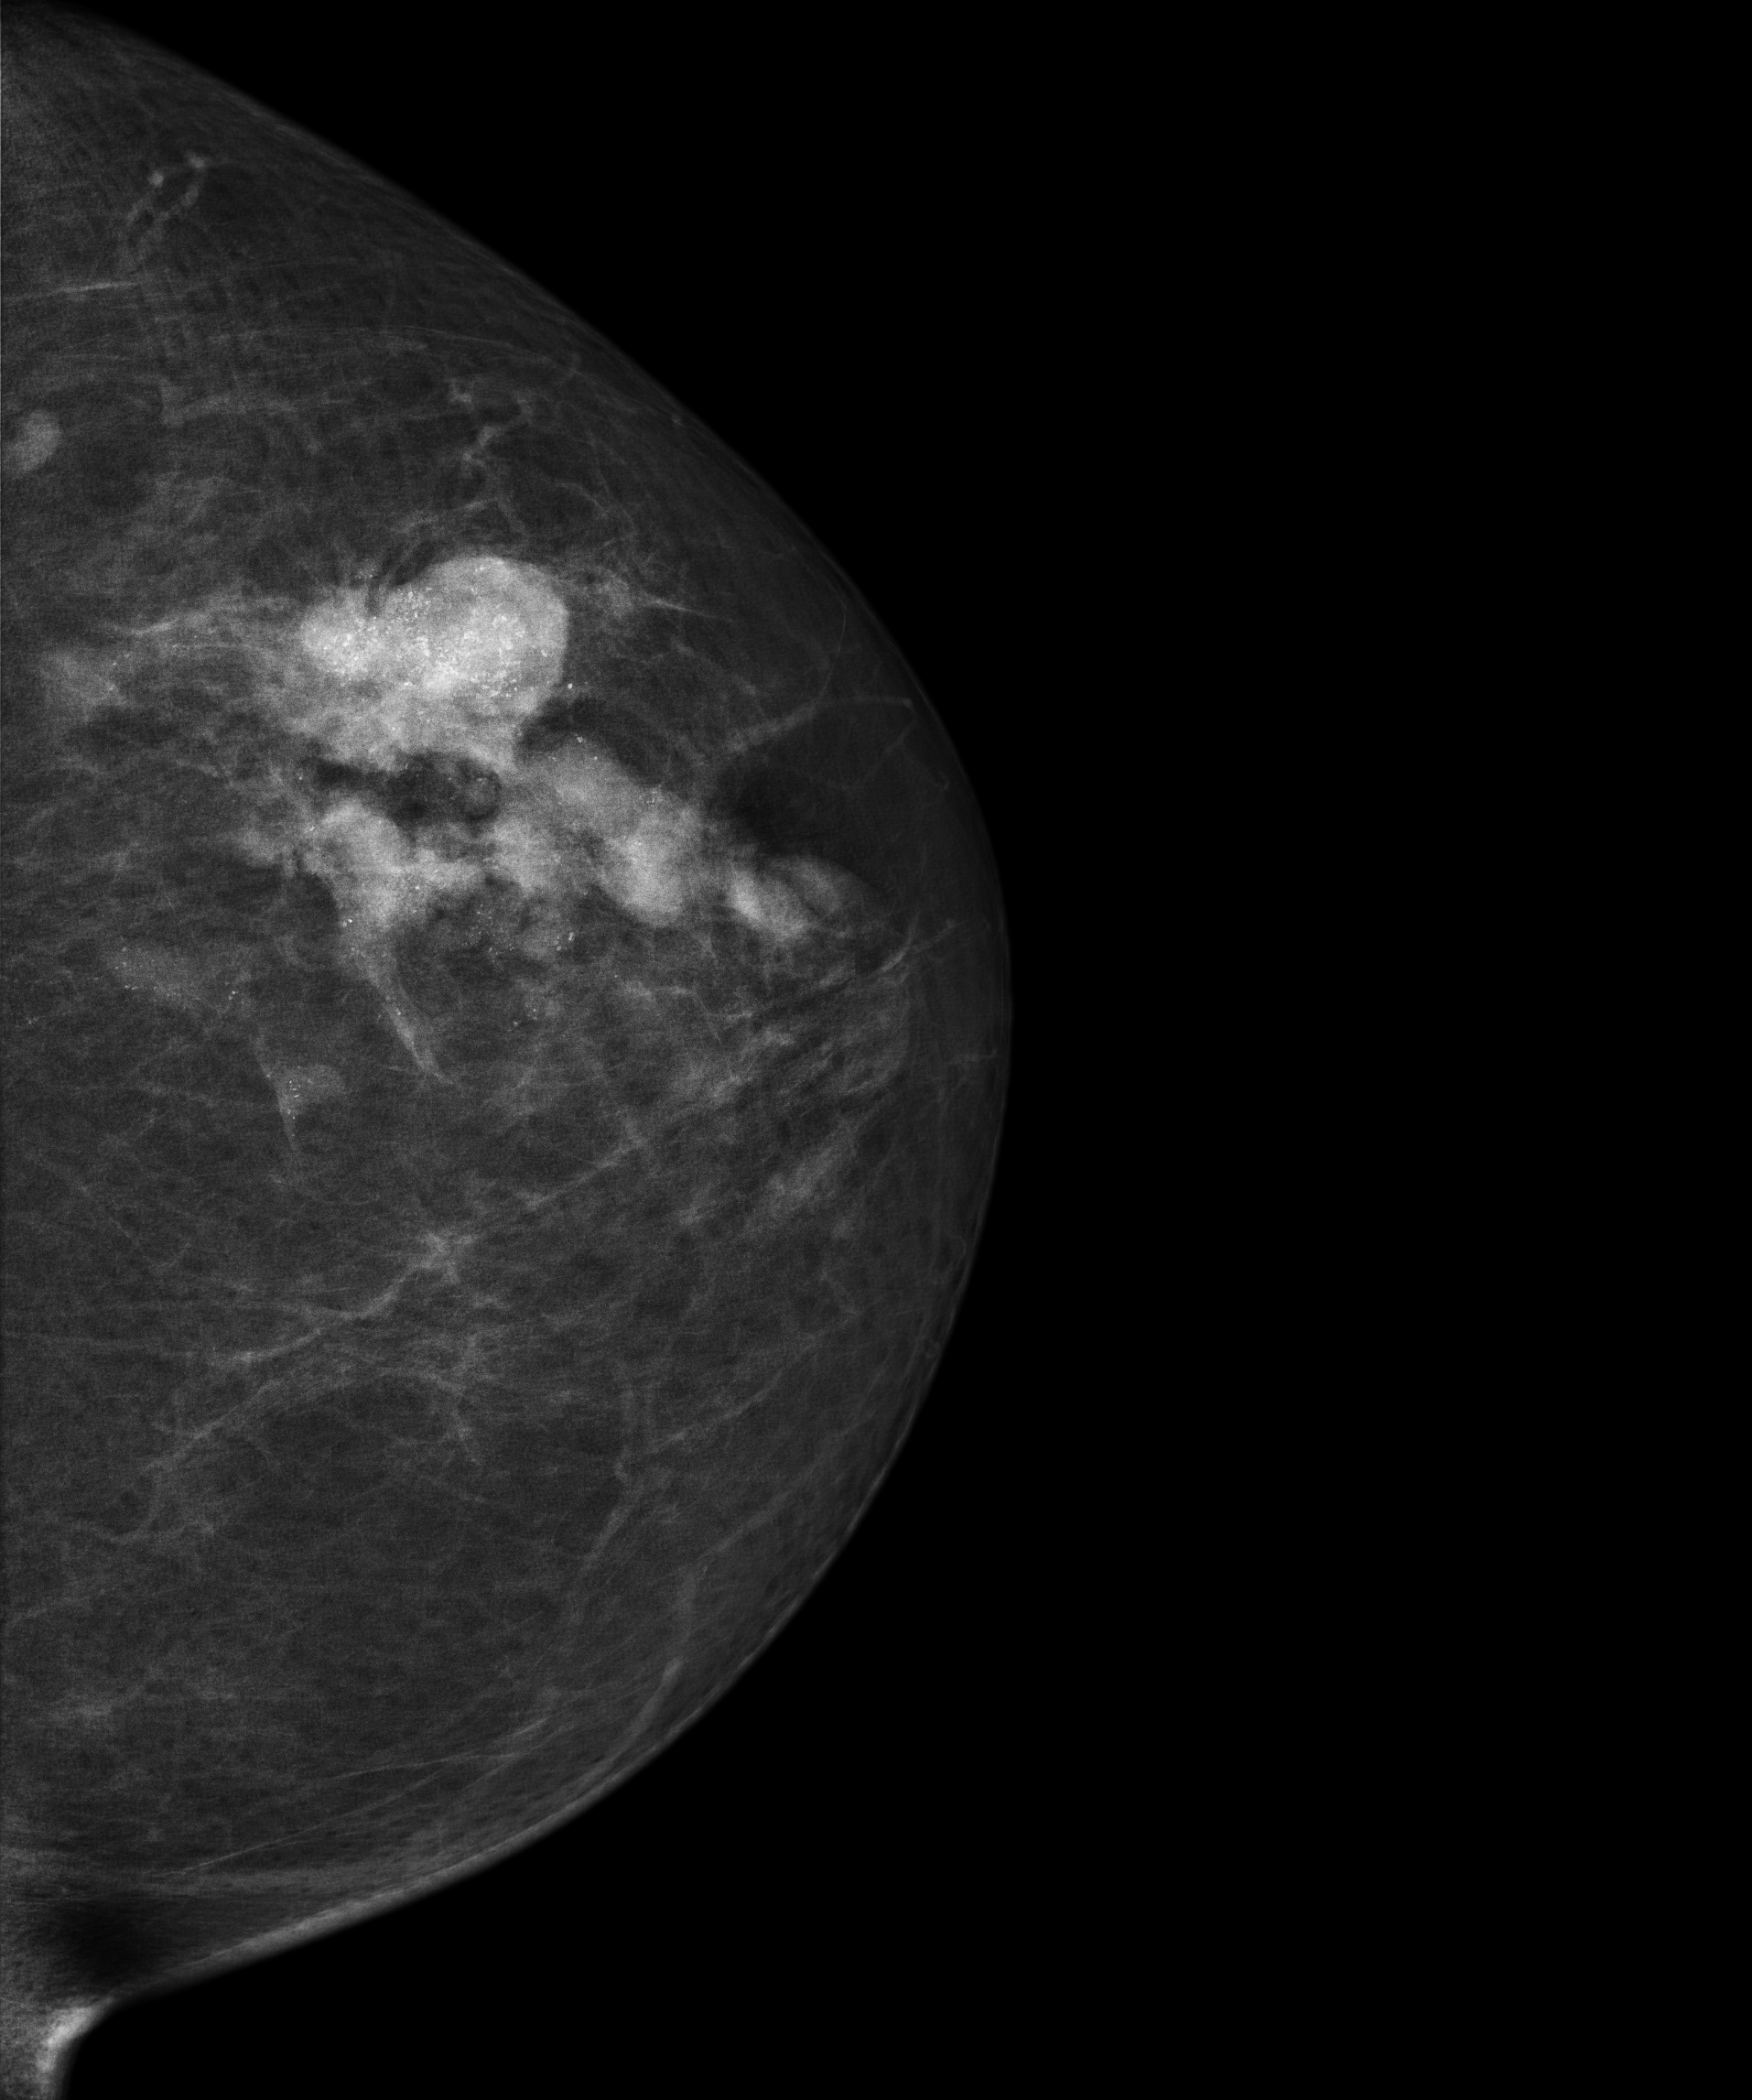
Left-breast mammogram, CC. Patient age 62.
This breast has a mass and calcifications, biopsy-confirmed malignant.